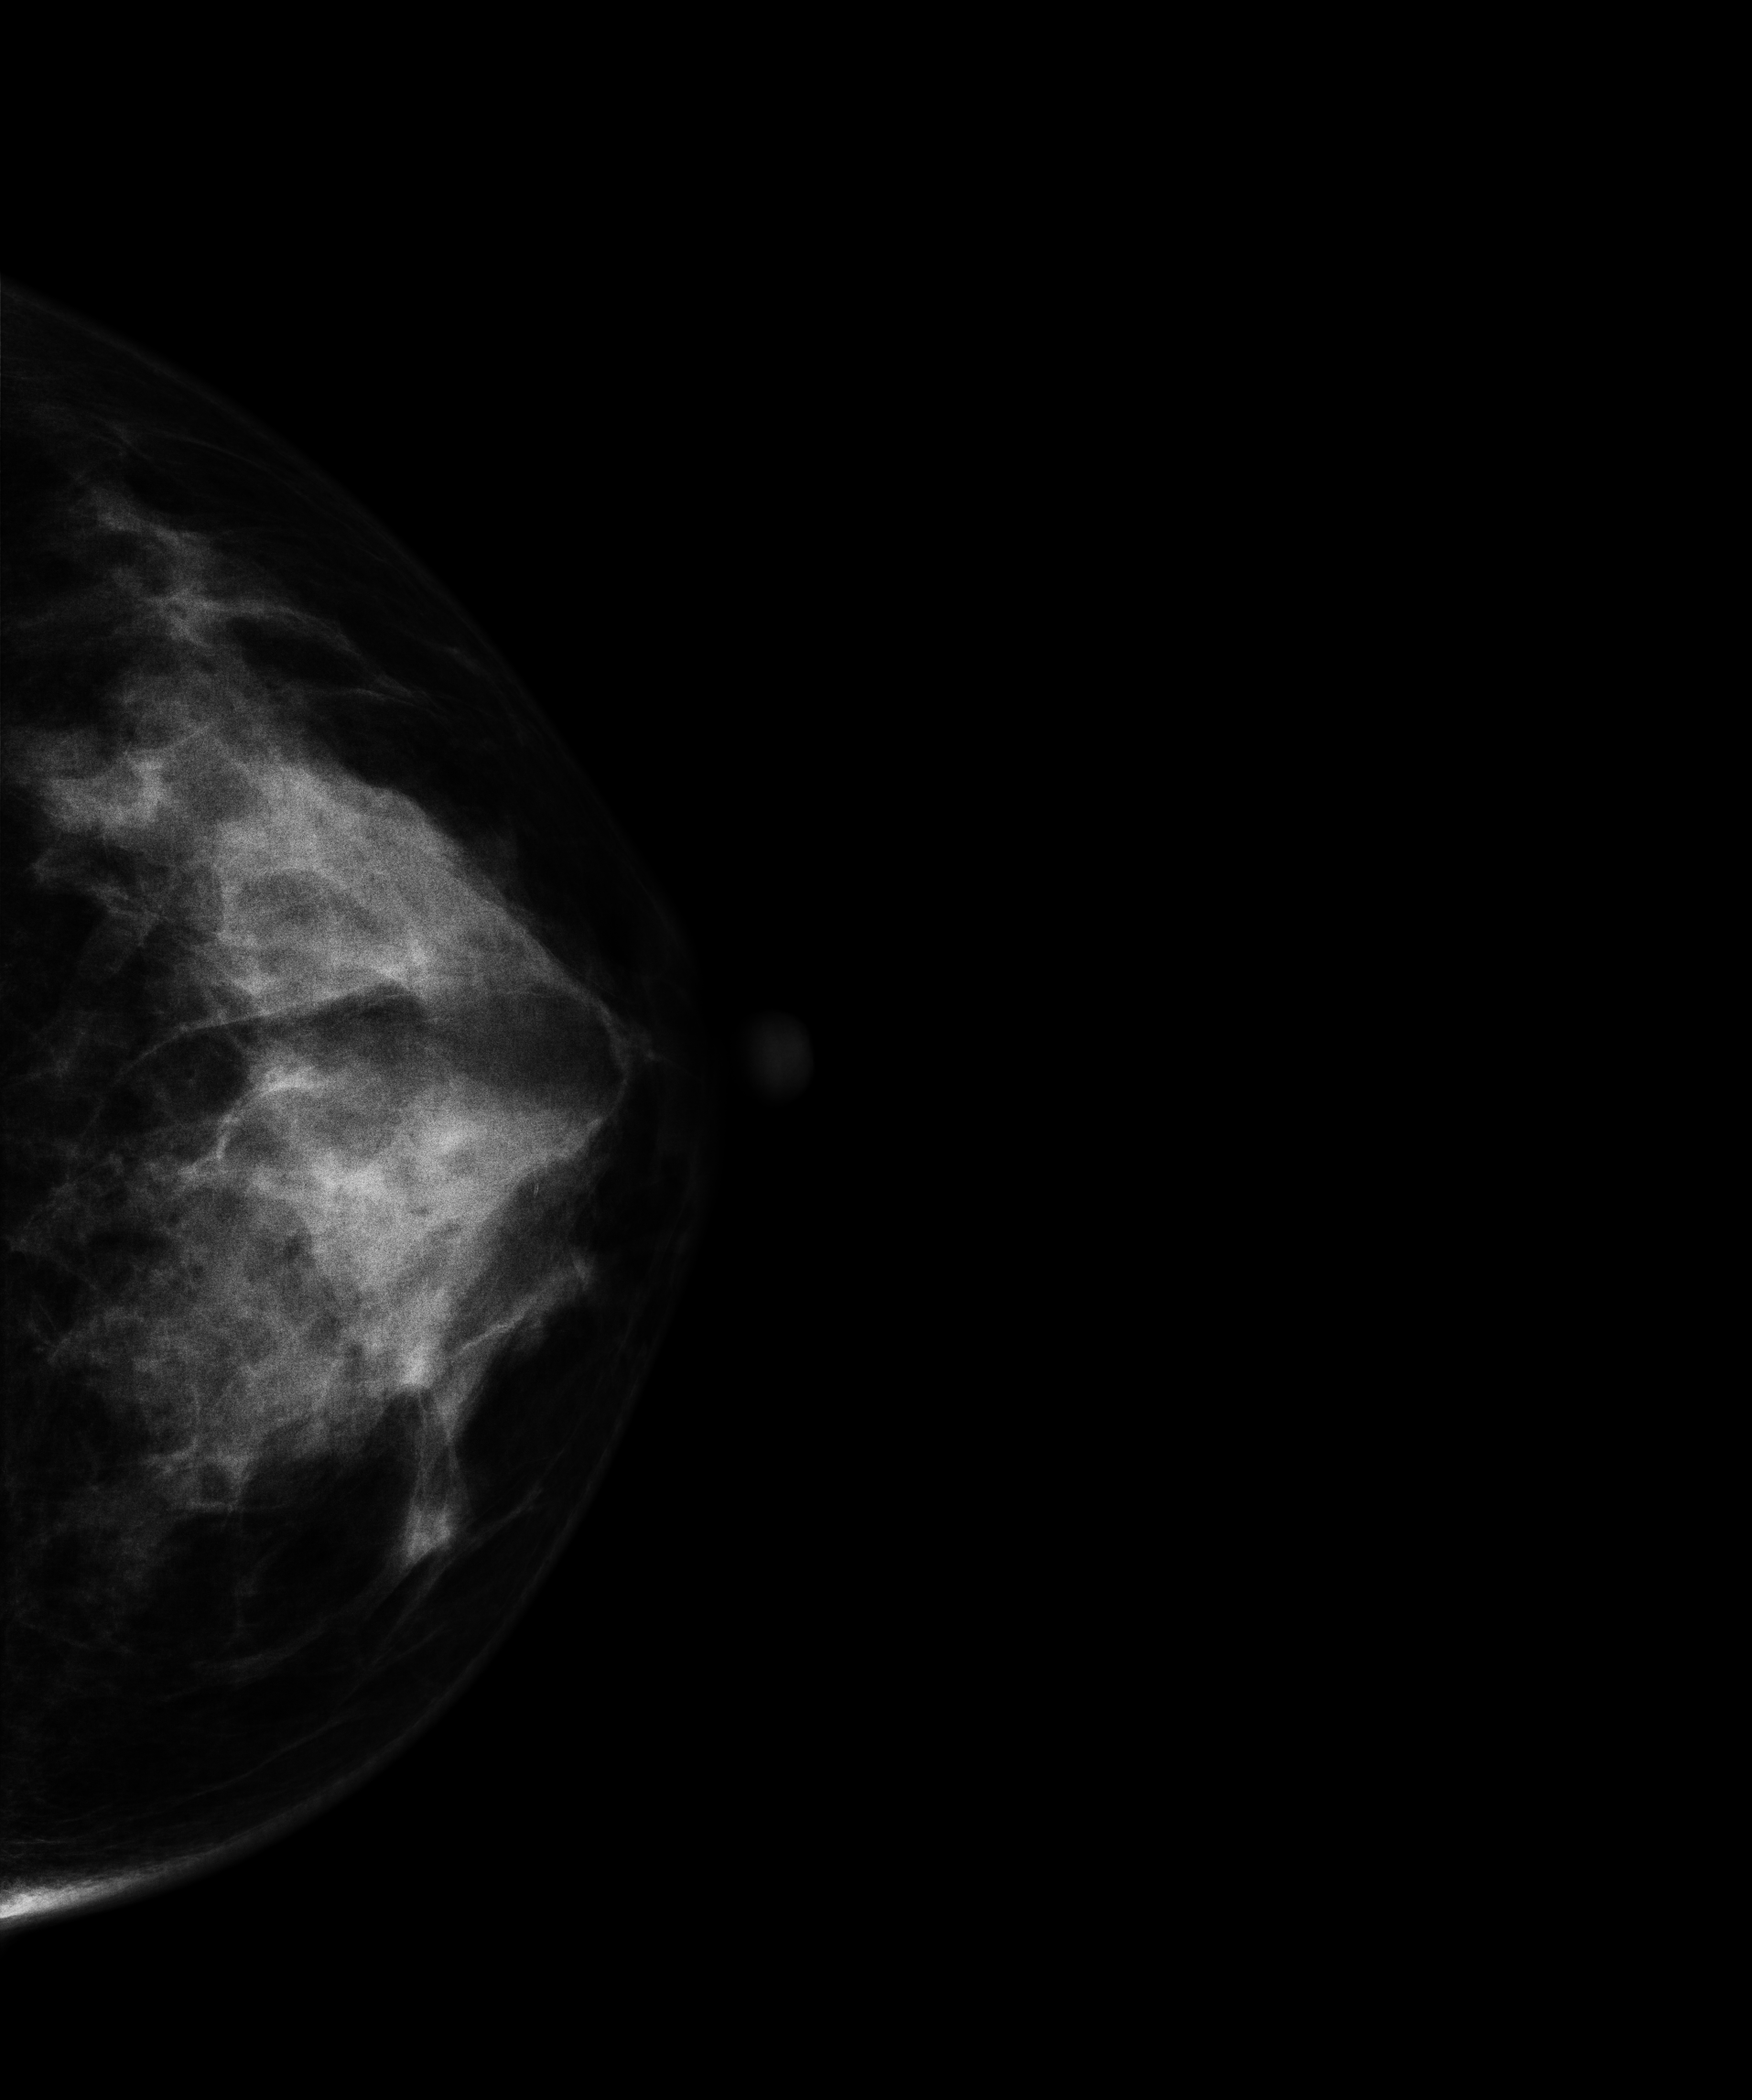
Mammogram, left breast, CC view. 50-year-old patient.
This breast has a mass, biopsy-proven malignant. Molecular subtype: HER2-enriched.